Mammogram, right breast, medio-lateral oblique view. 36-year-old patient.
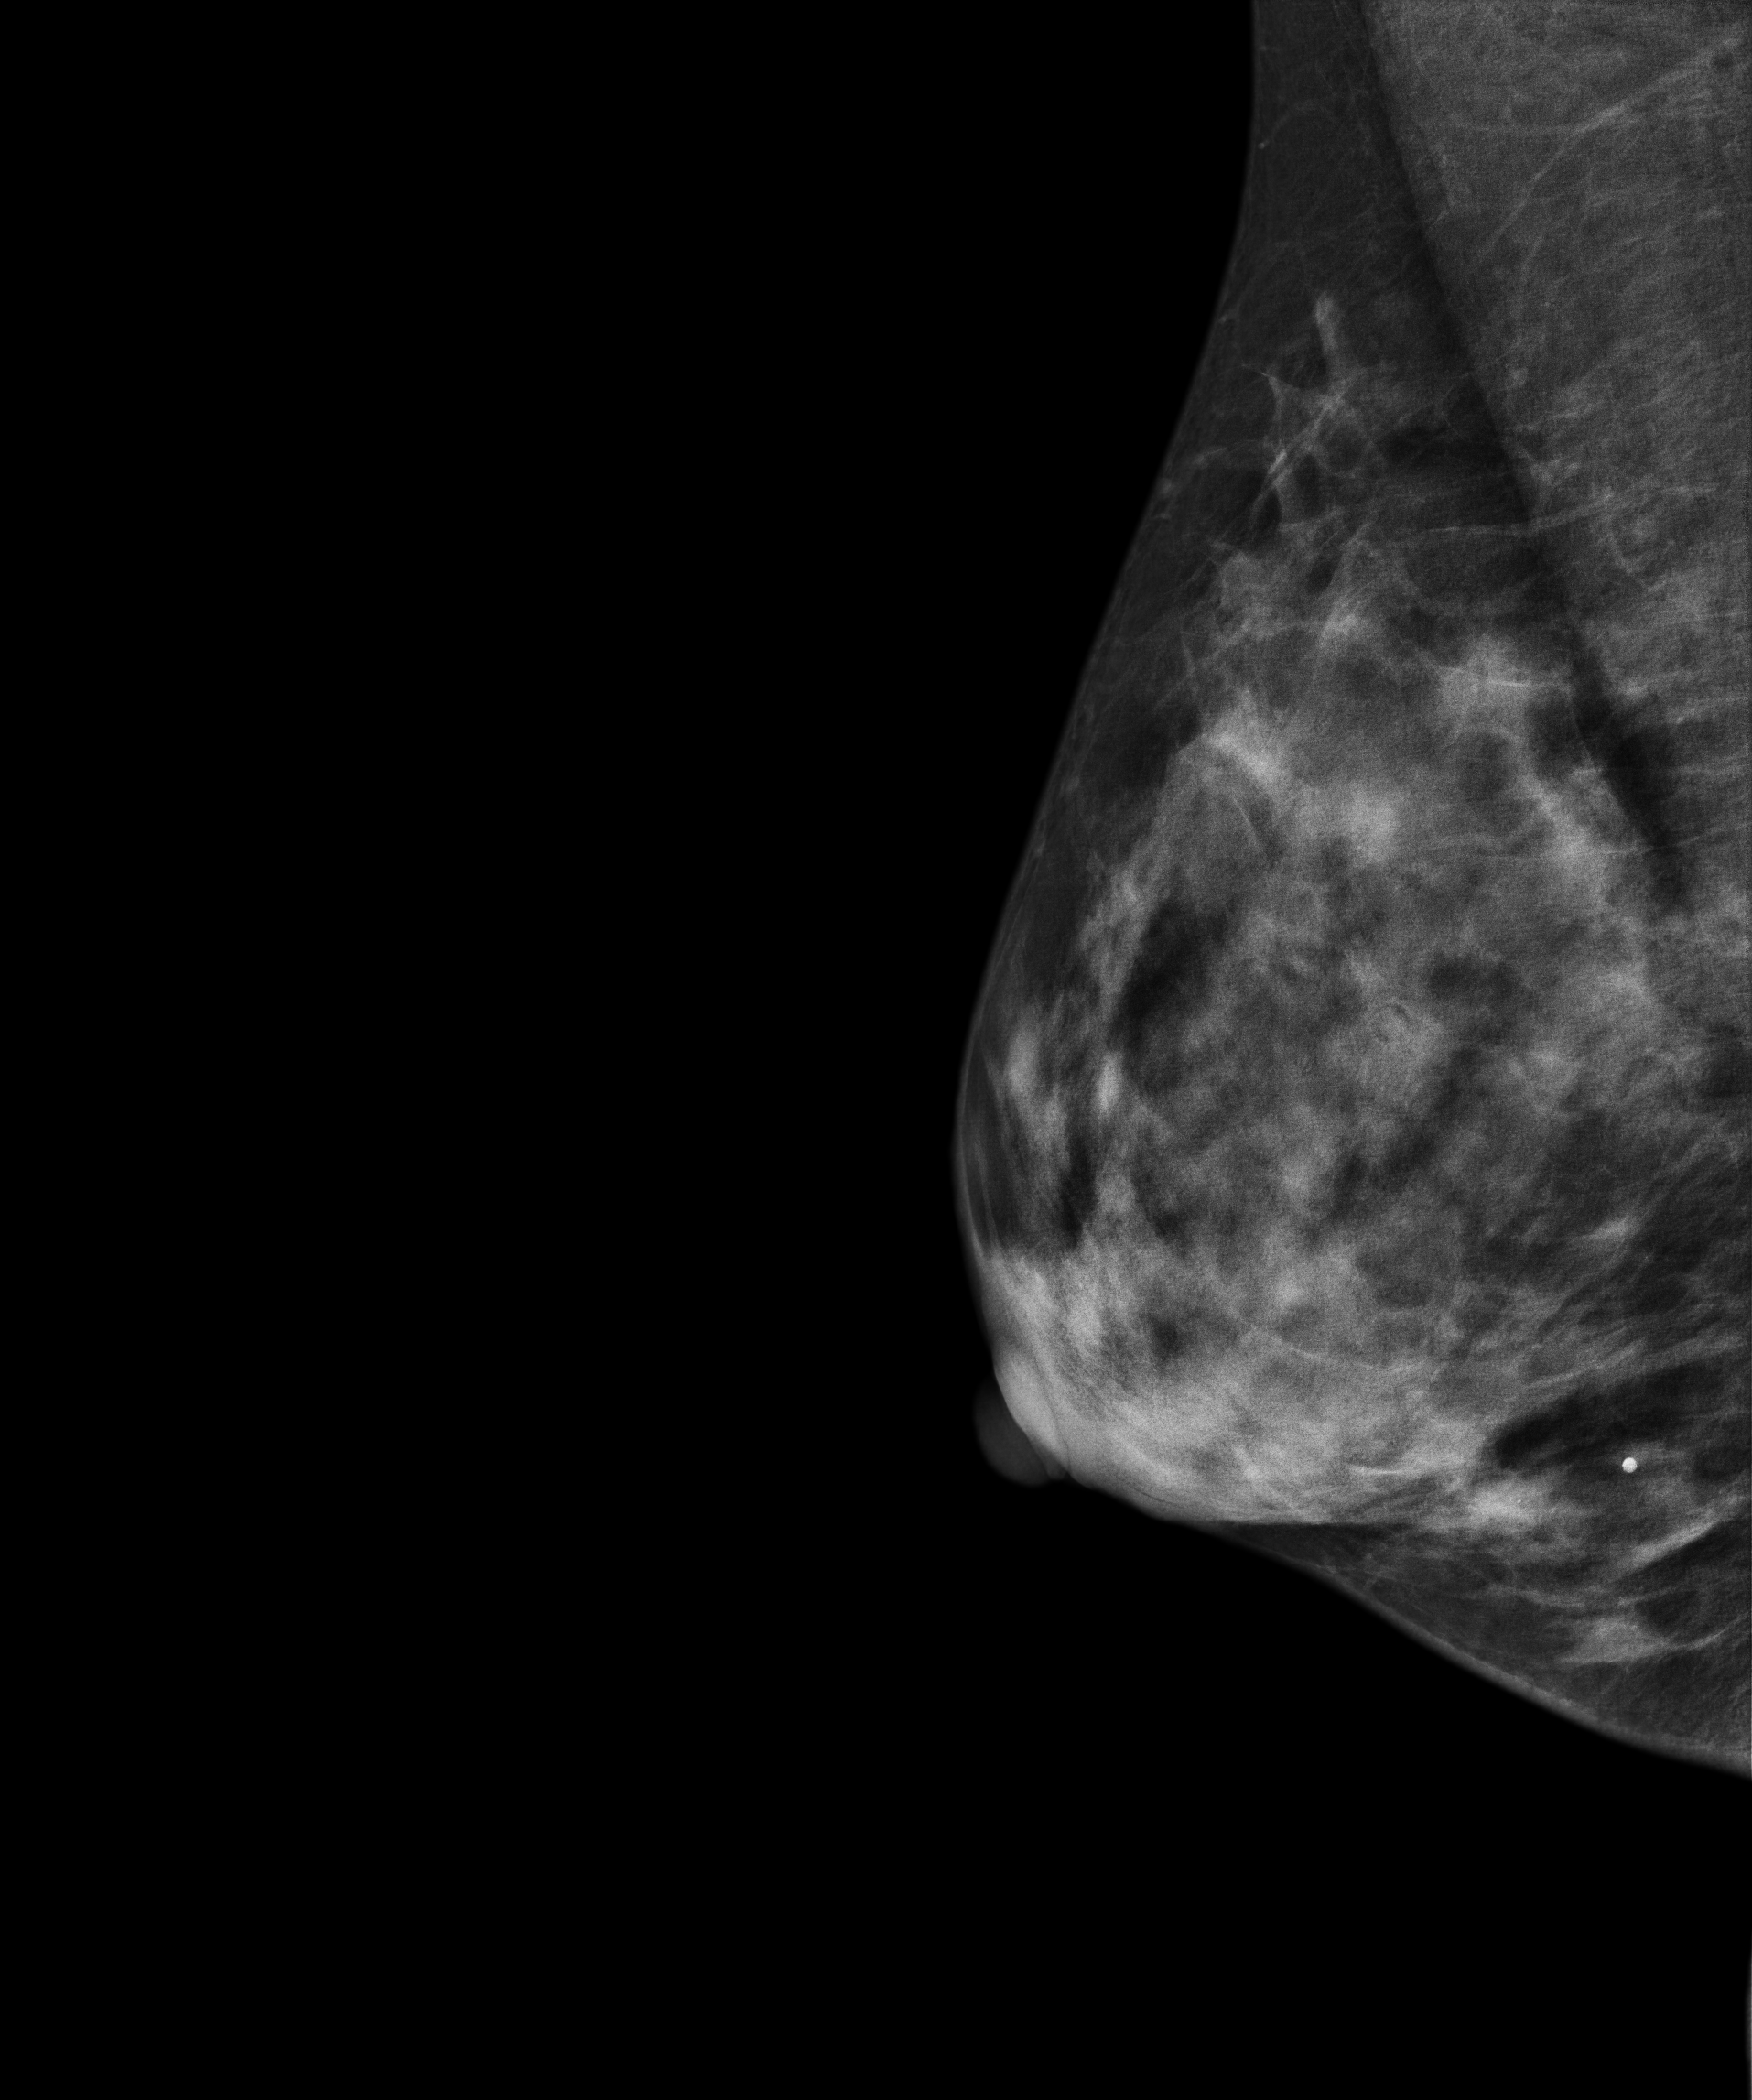
Contralateral breast — no documented abnormality on this side.